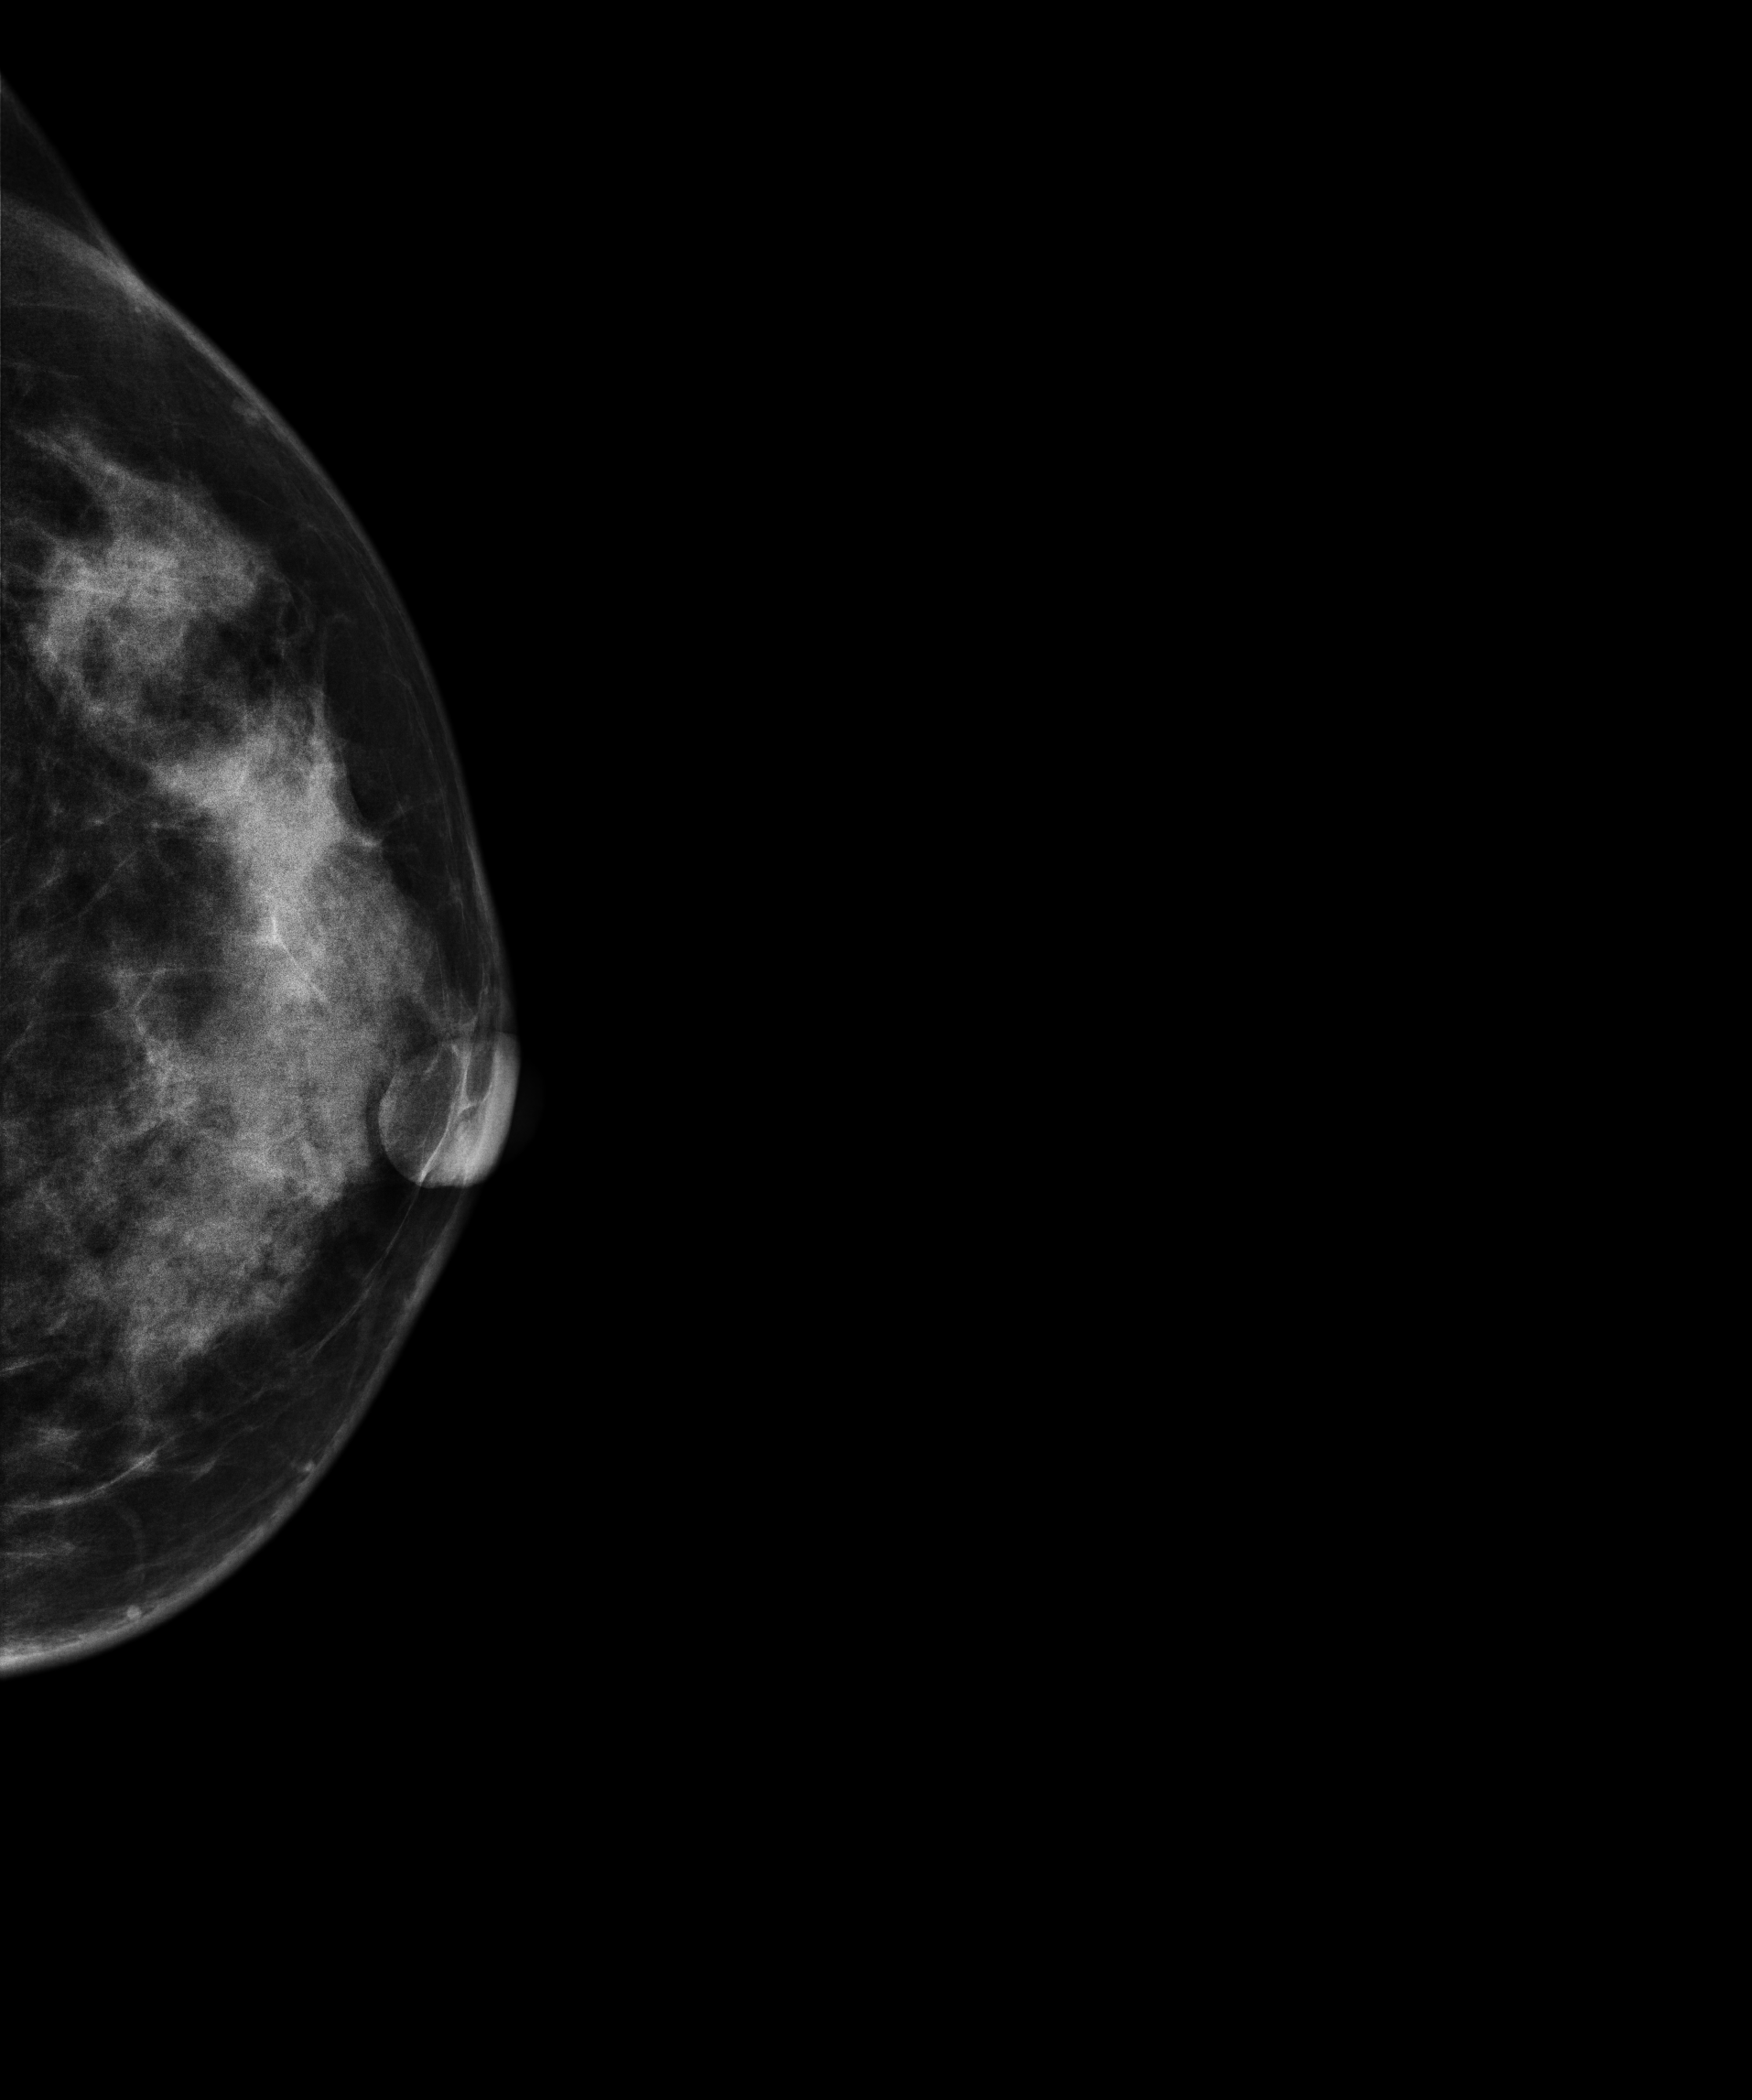
Mammogram — left cranio-caudal. 49-year-old patient.
This breast has a mass, pathology-confirmed malignant. Molecular subtype: luminal A.